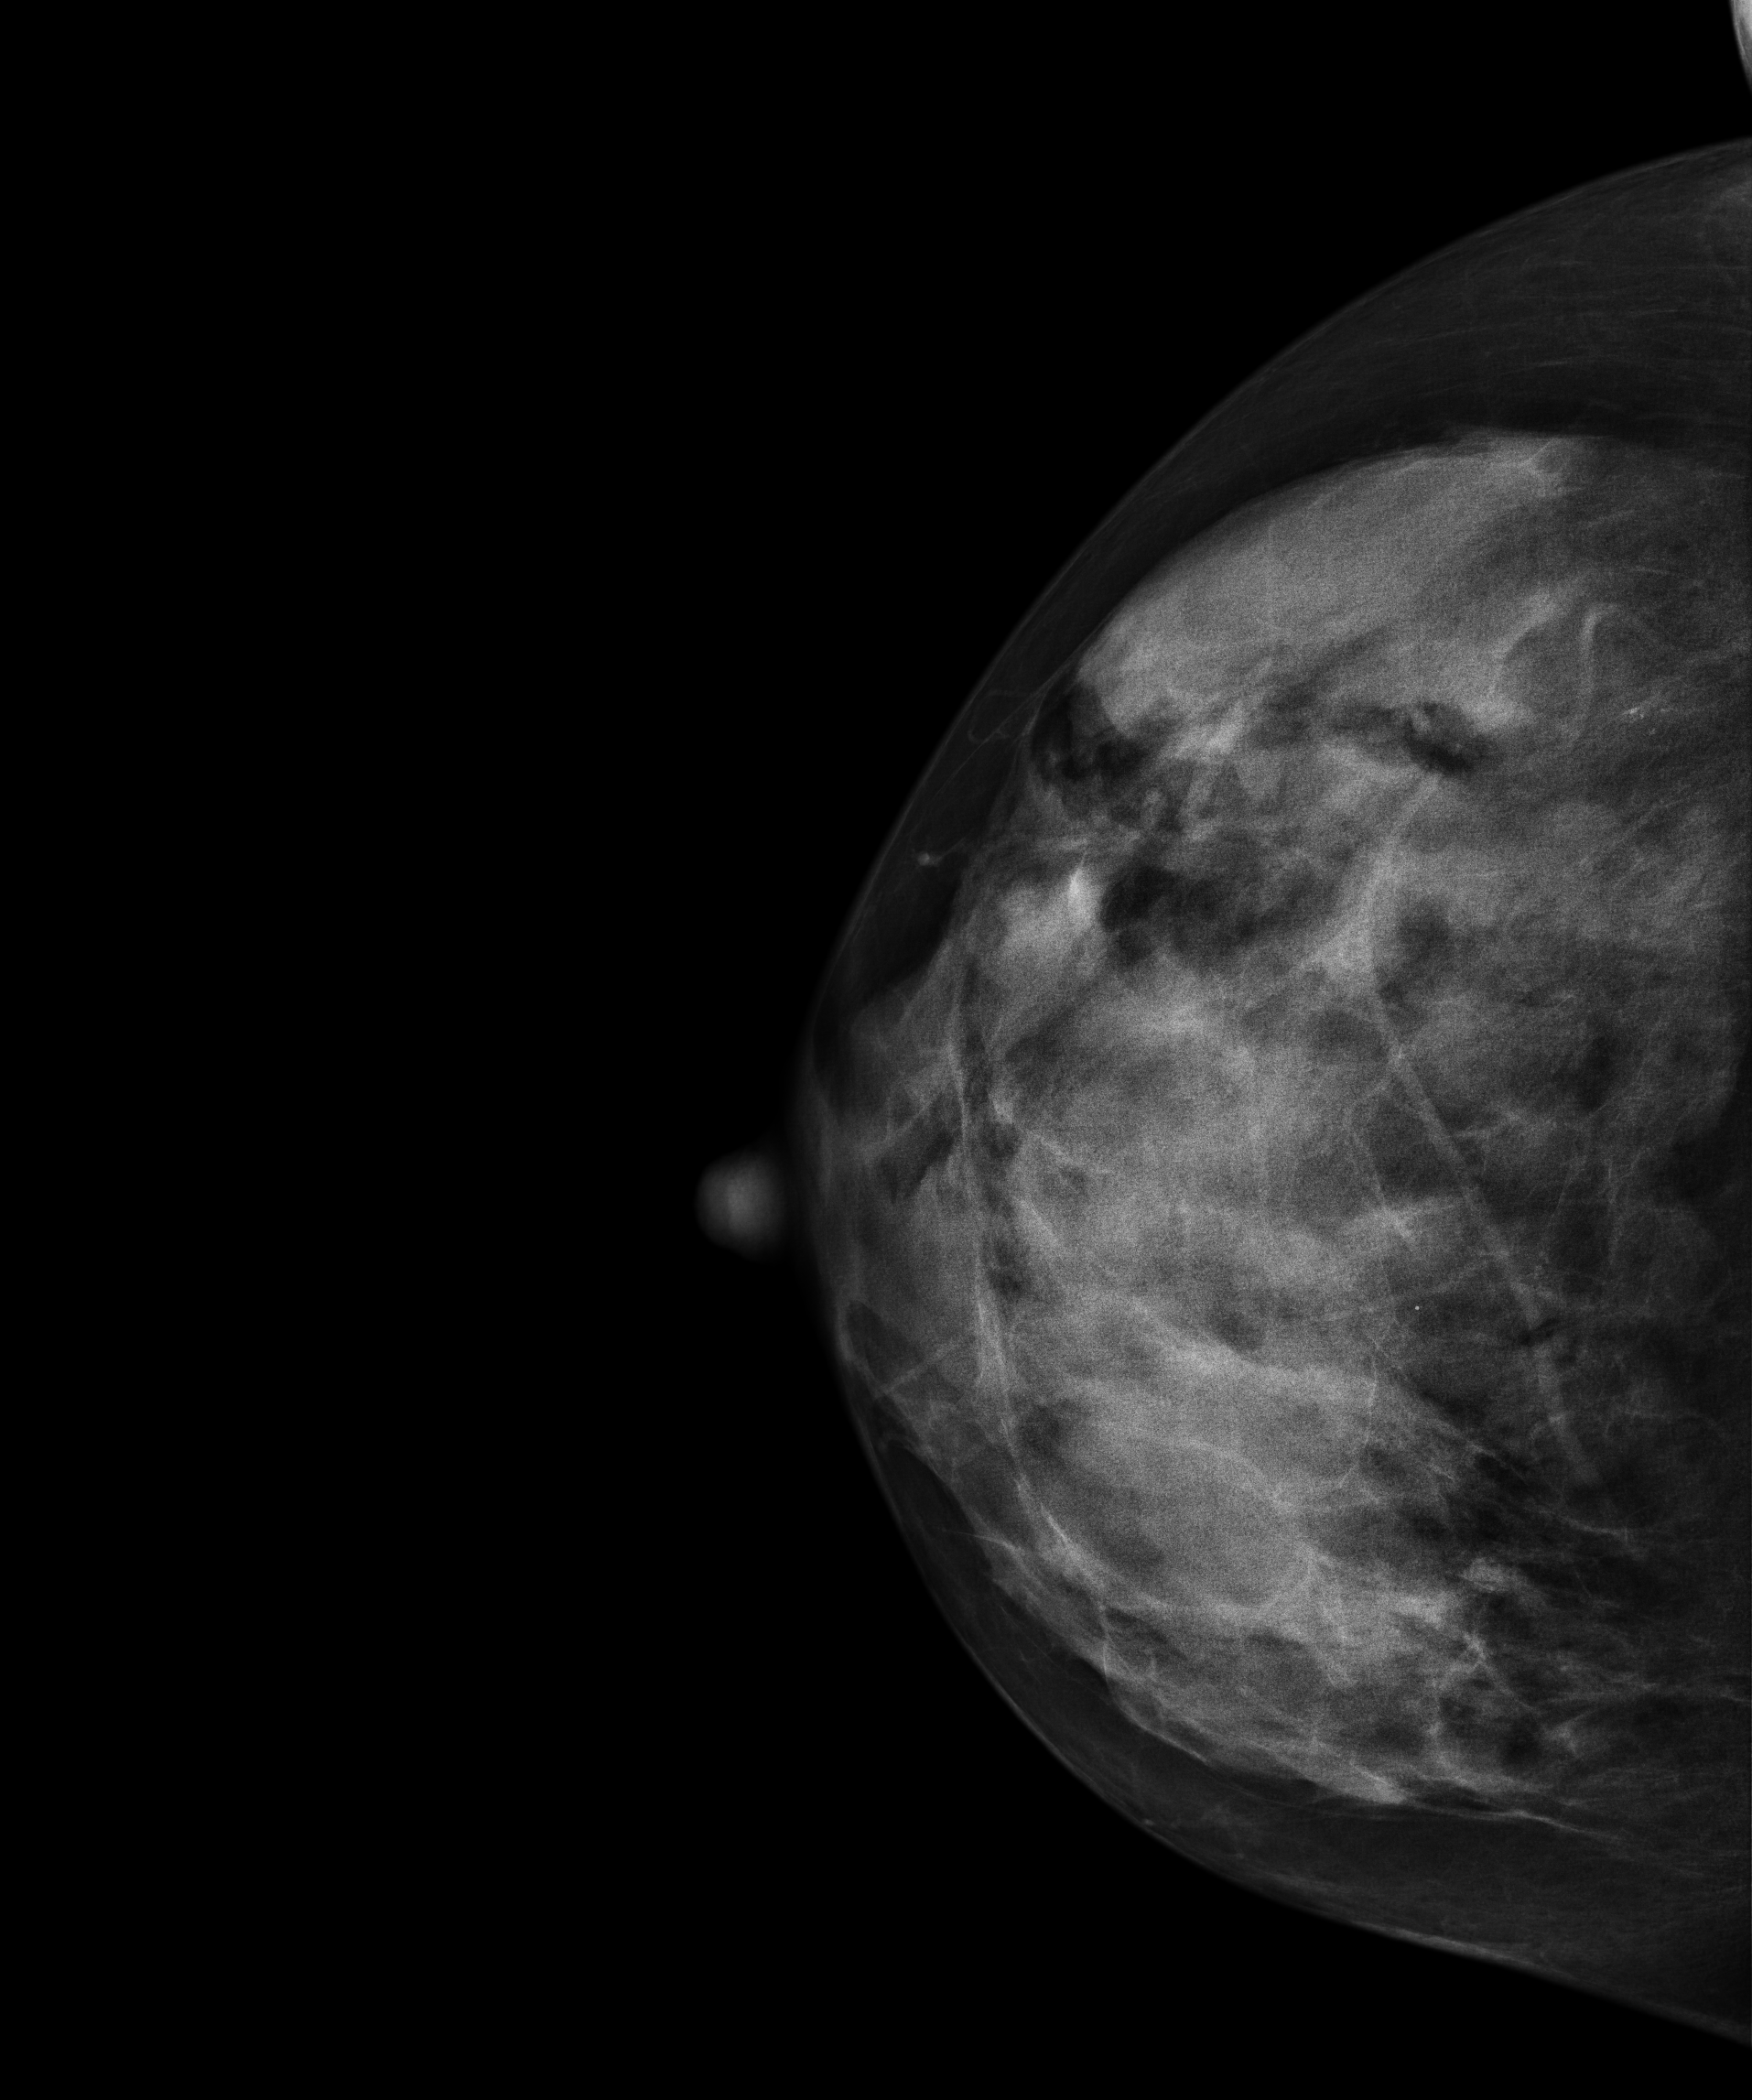
Mammogram — right CC. 50 y/o patient.
Contralateral breast — no documented abnormality on this side.